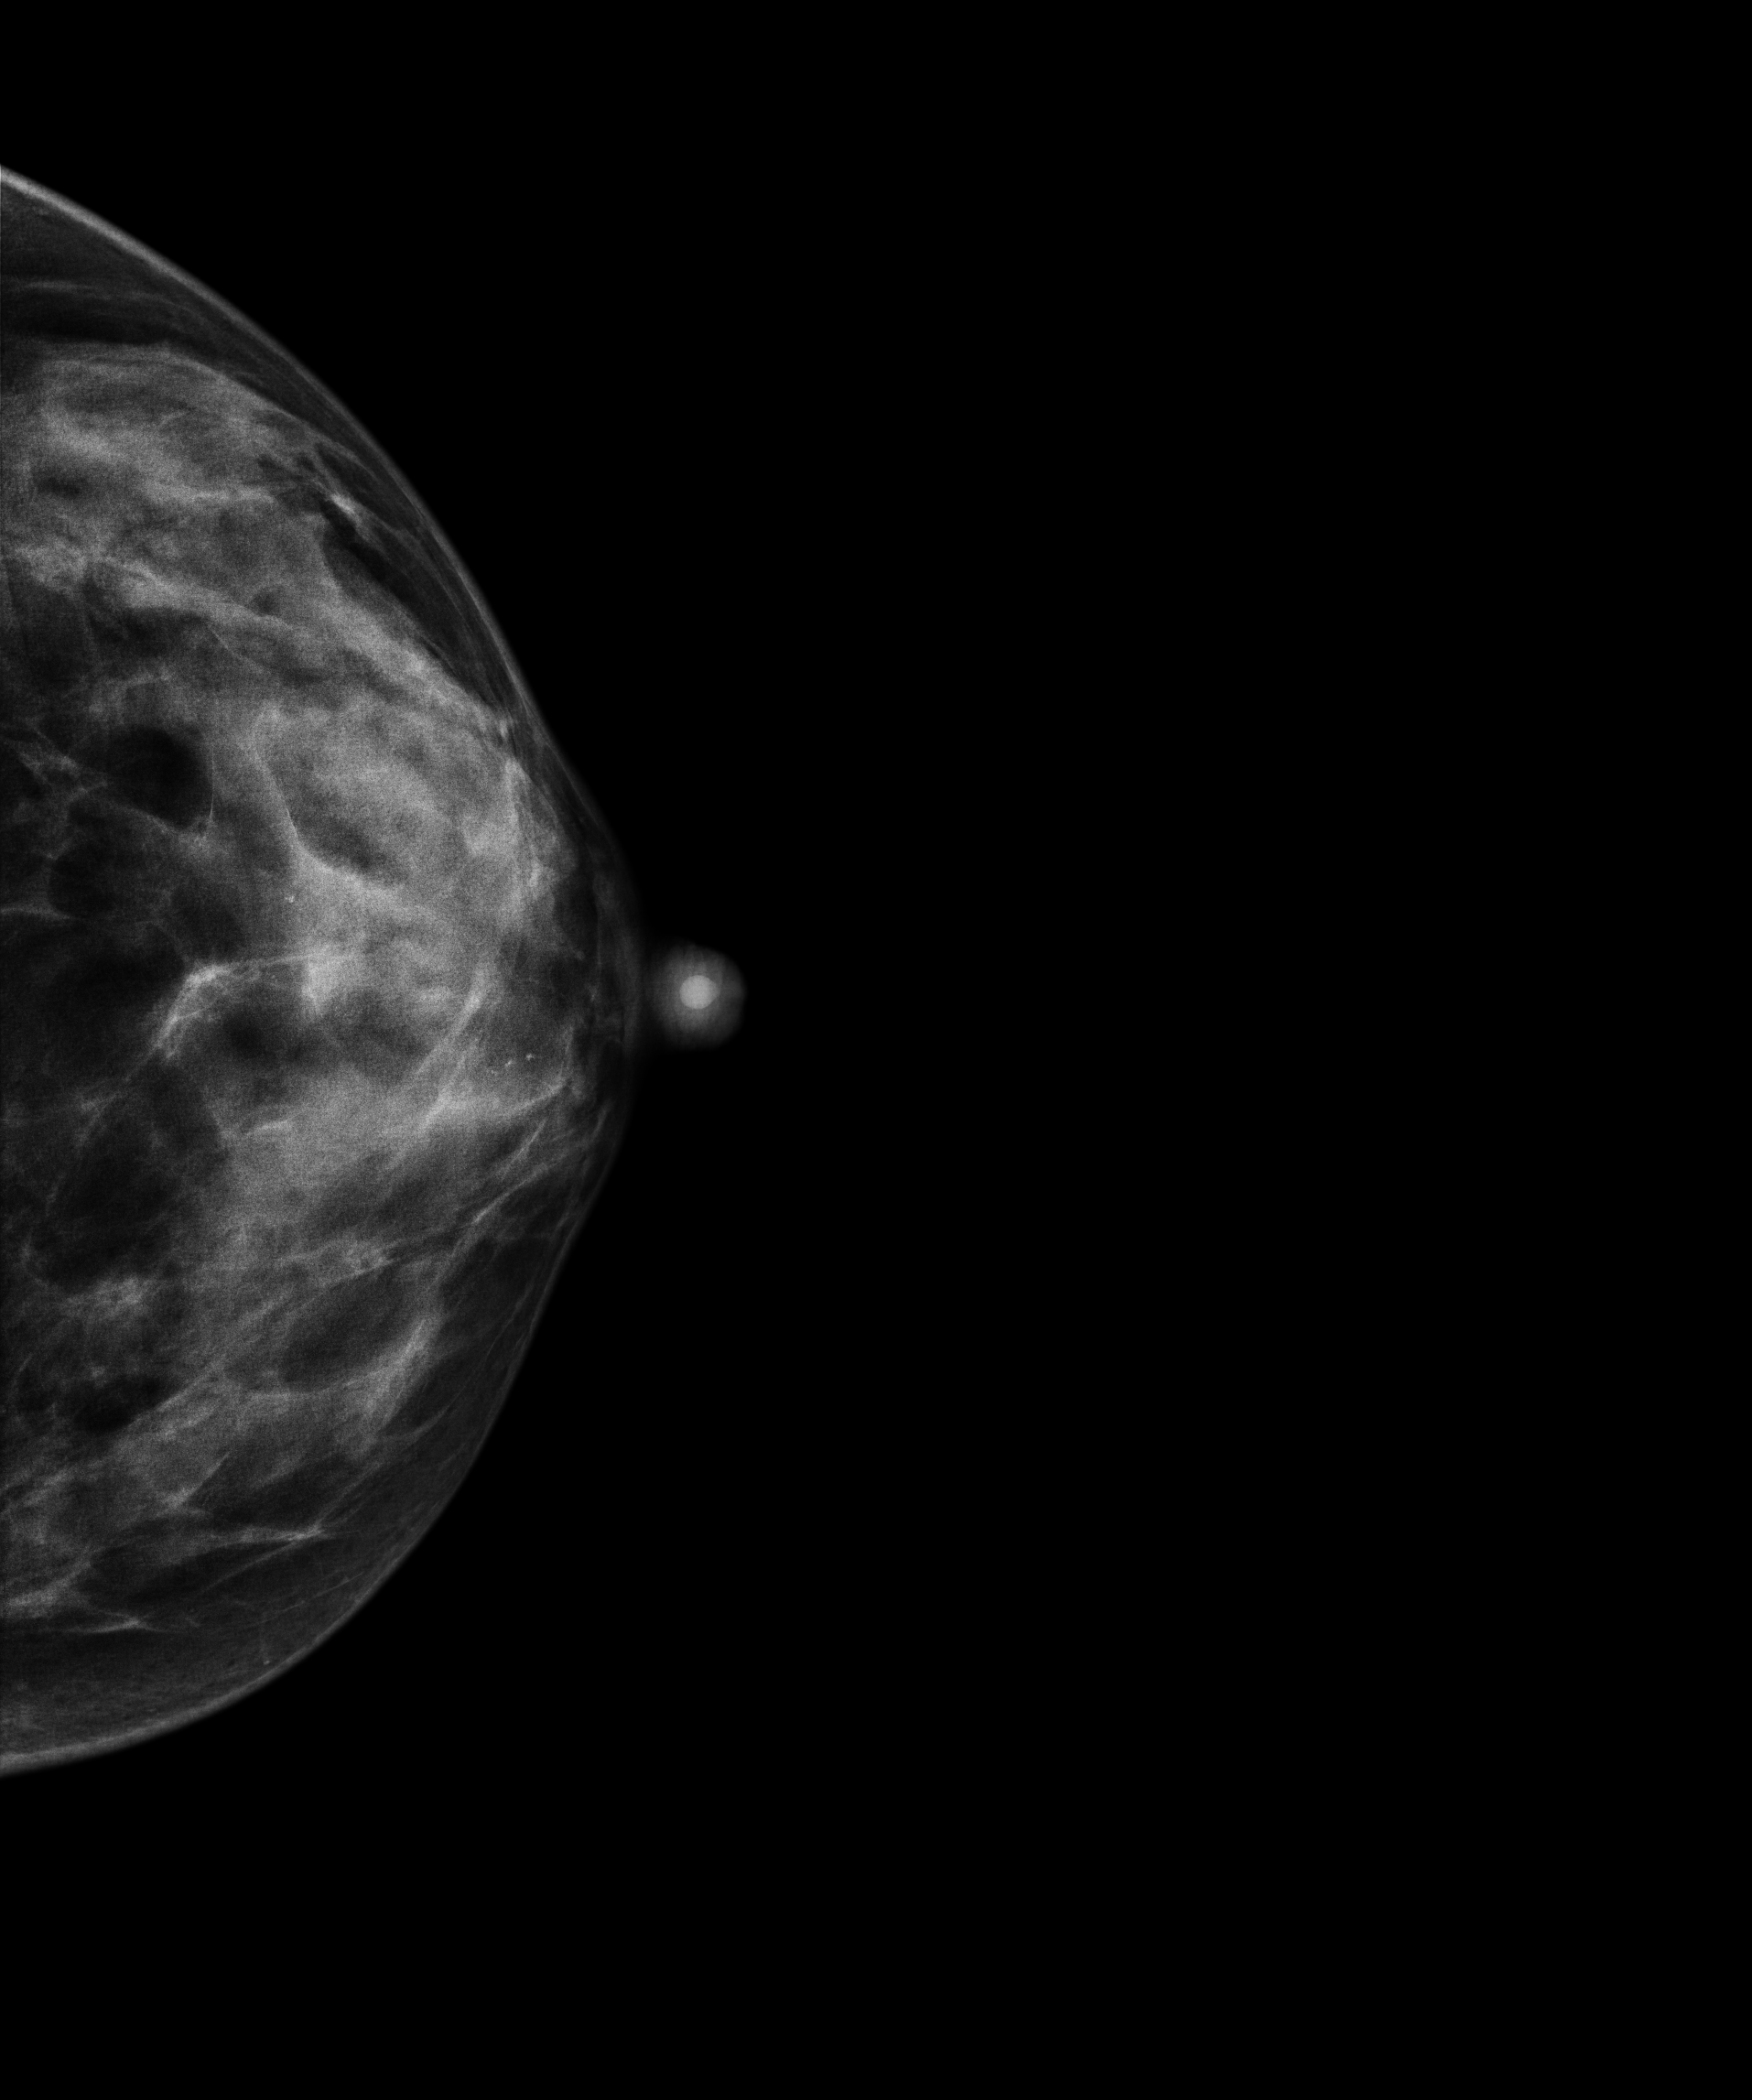
Mammogram — left cranio-caudal. 40 y/o patient.
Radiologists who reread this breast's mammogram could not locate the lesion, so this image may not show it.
This breast has a mass, biopsy-proven benign.